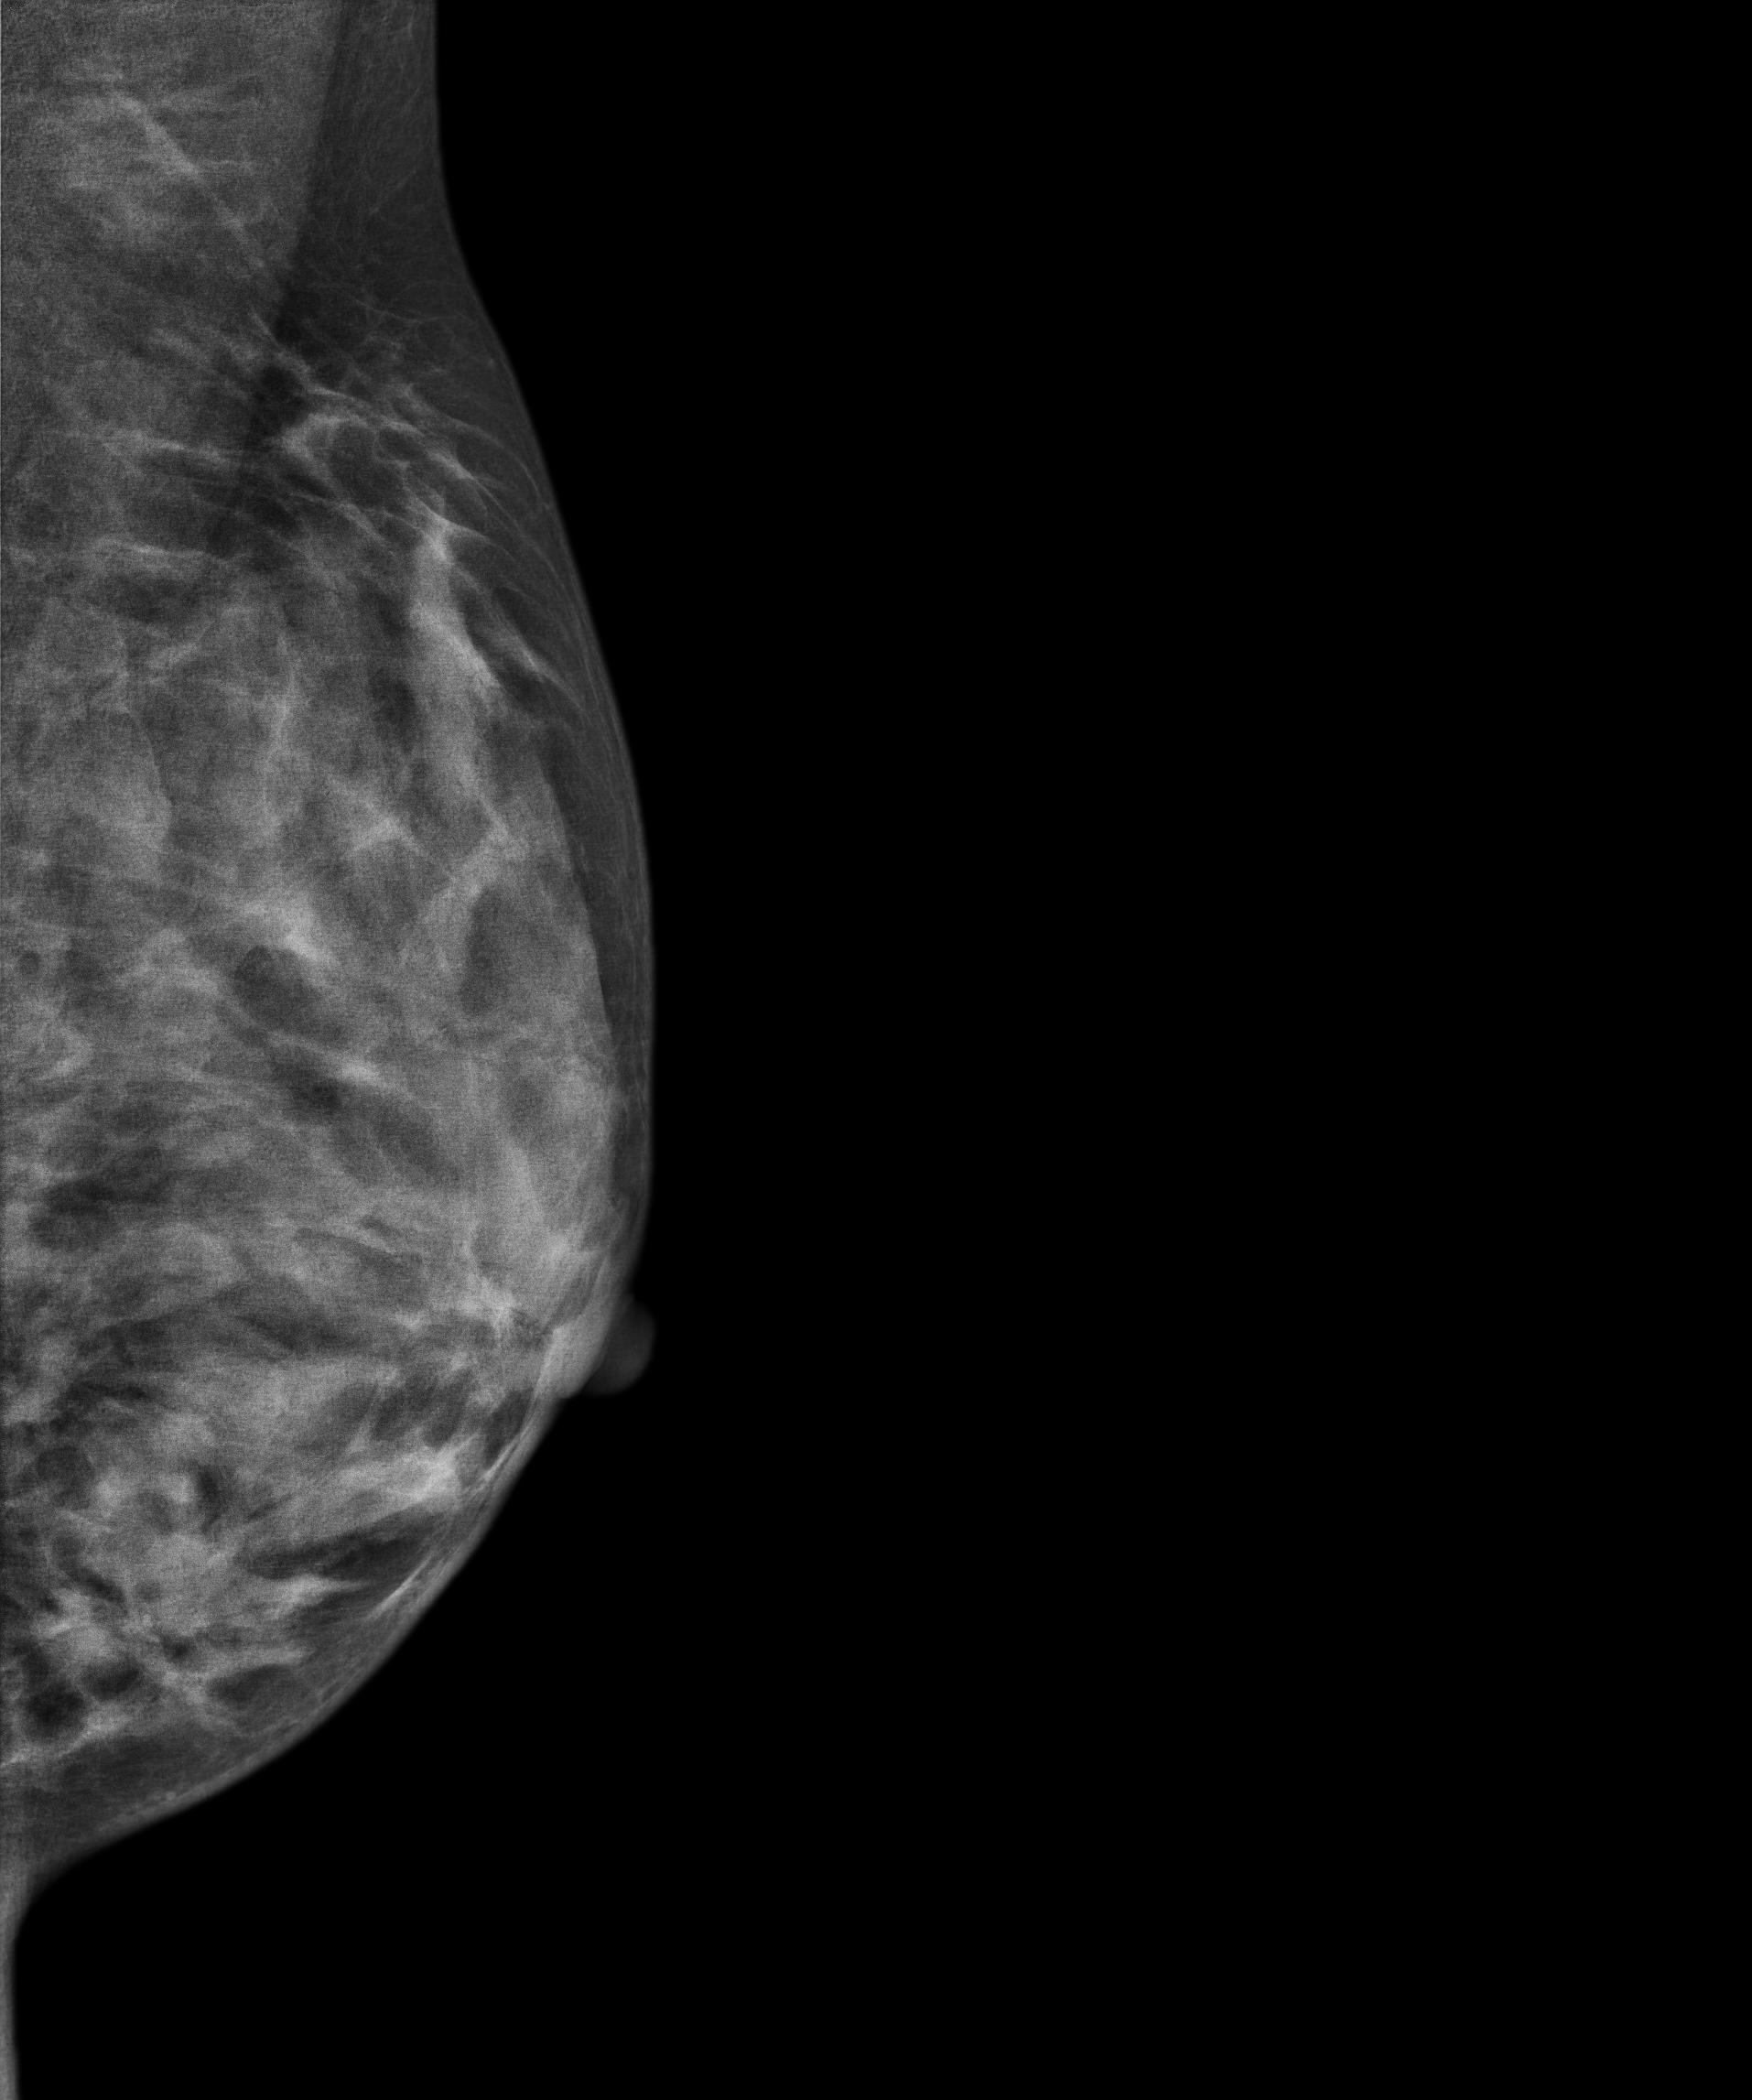
Mammogram — left MLO. 36 y/o patient.
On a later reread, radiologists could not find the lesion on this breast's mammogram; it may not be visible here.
This breast has a mass, histologically confirmed malignant. Molecular subtype: luminal A.